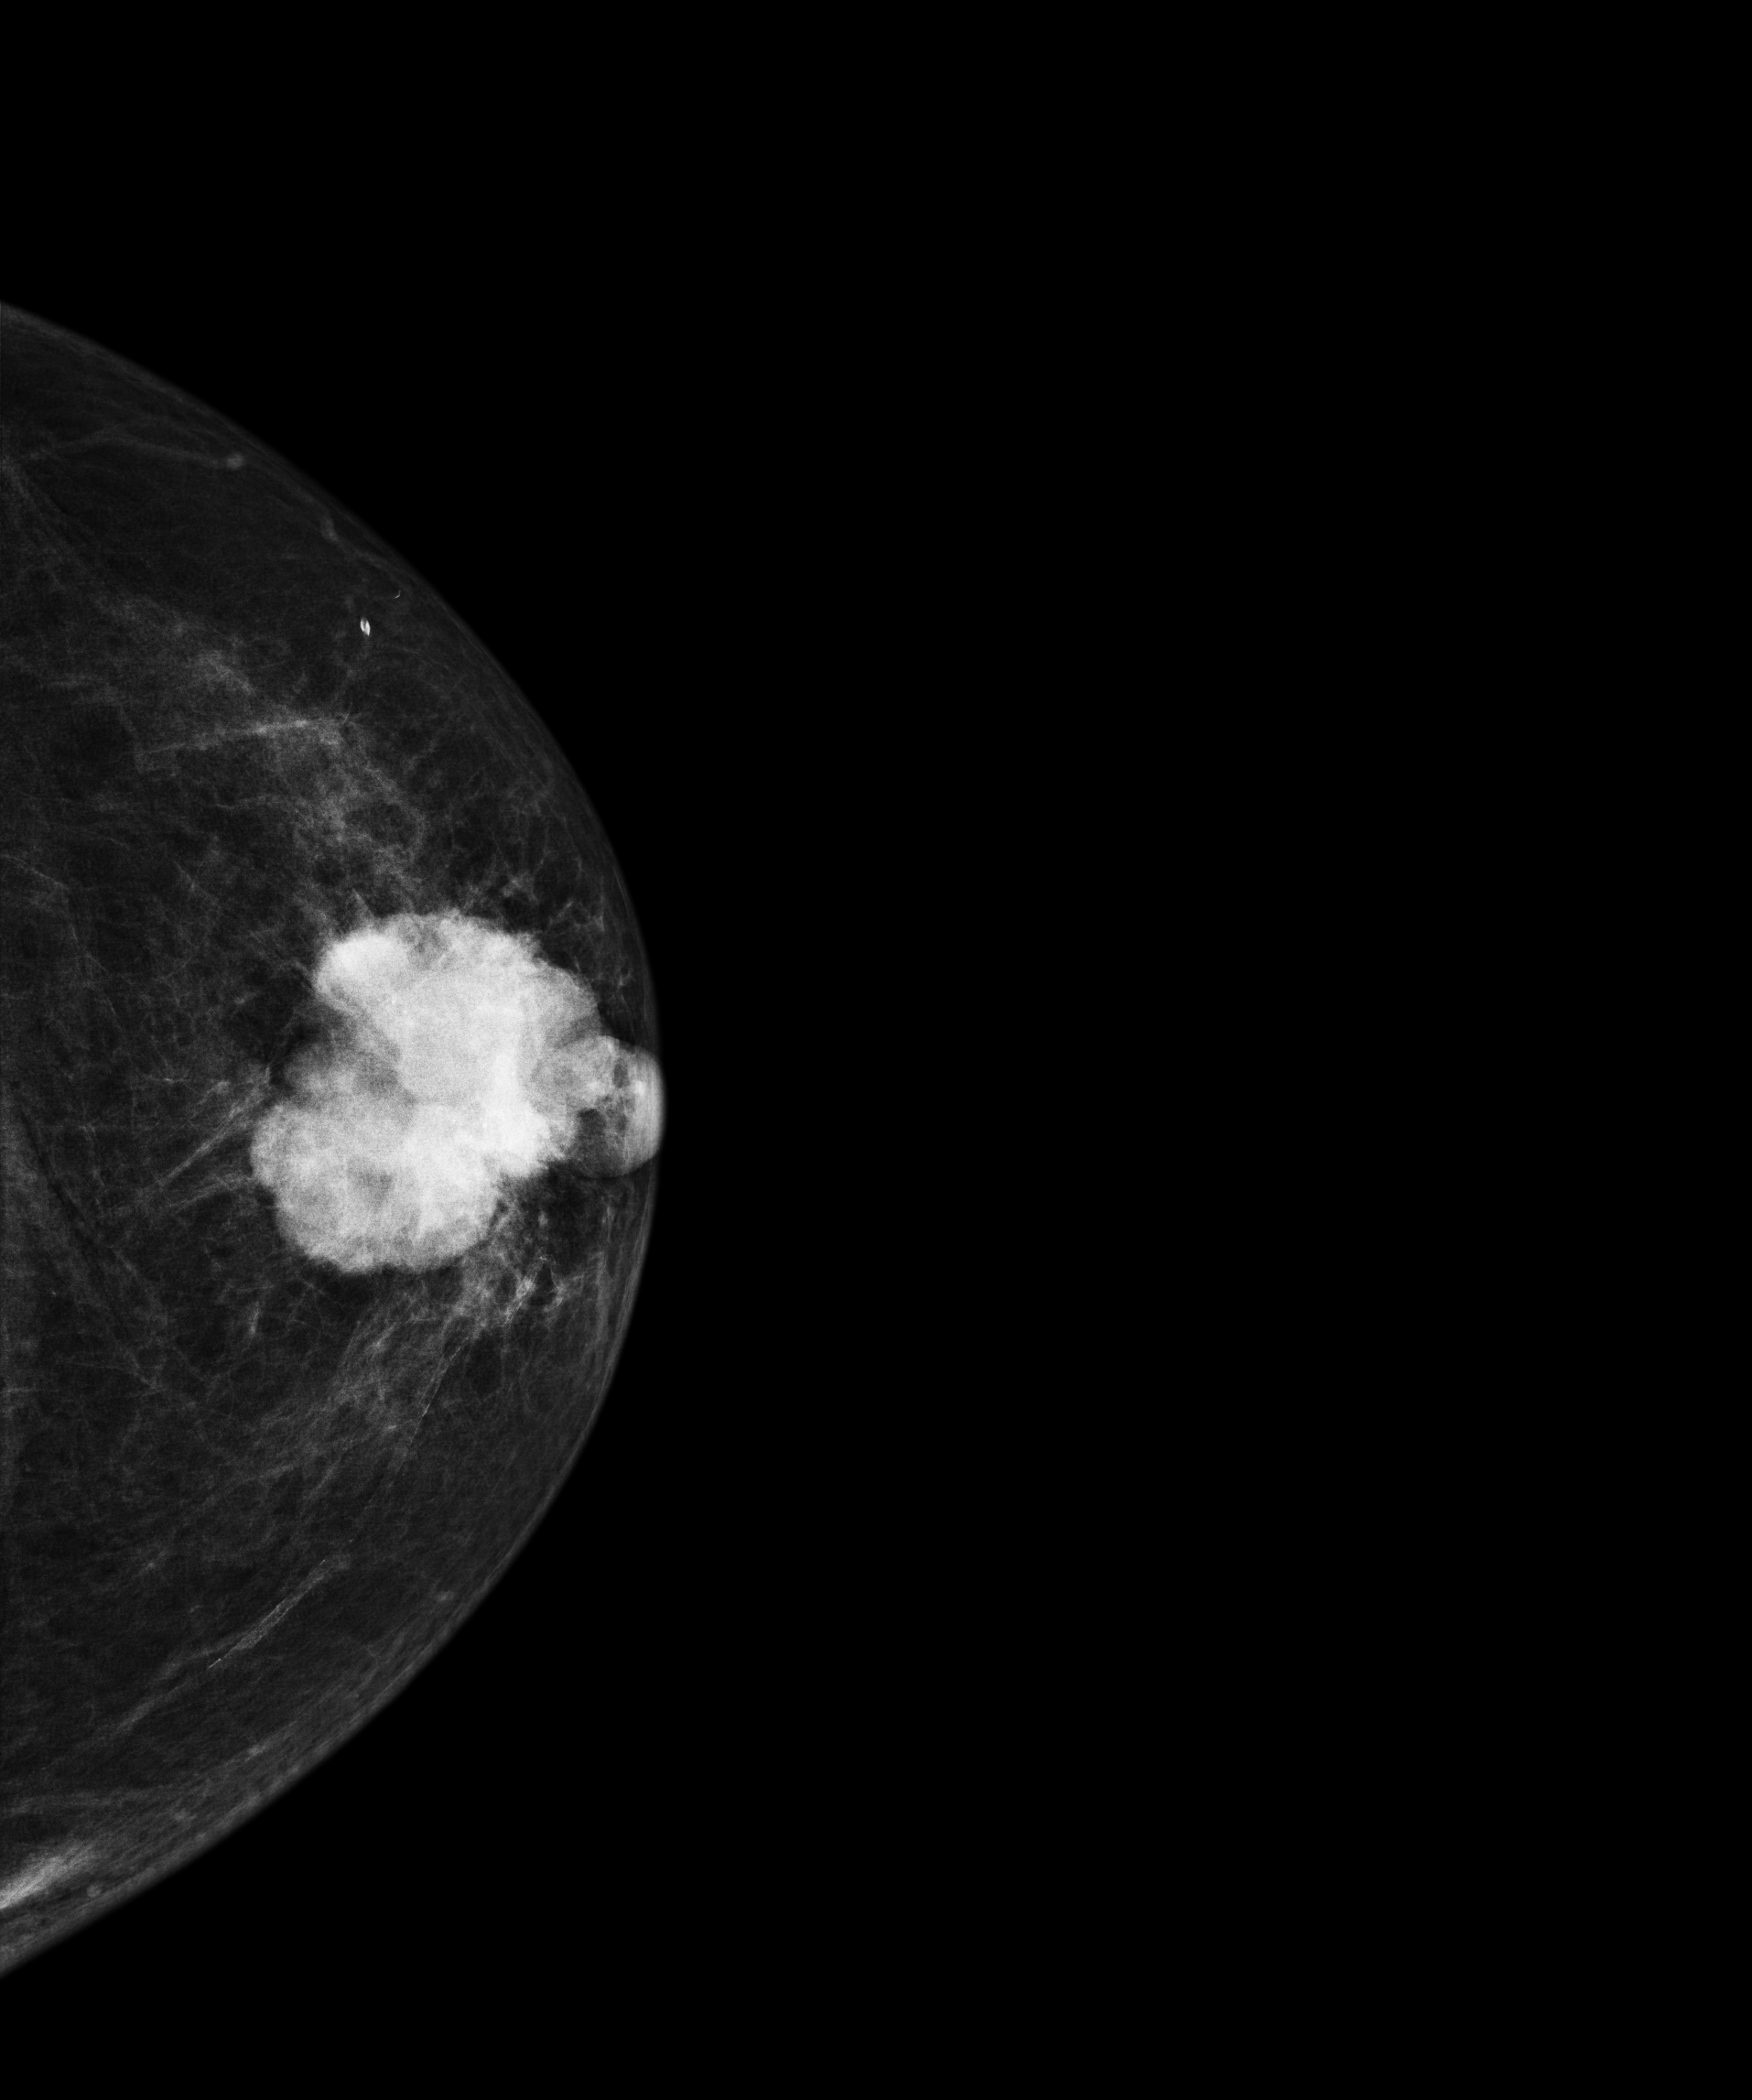
Digital mammography. Left breast, CC projection. Patient age 70.
This breast has a mass, histologically confirmed malignant.